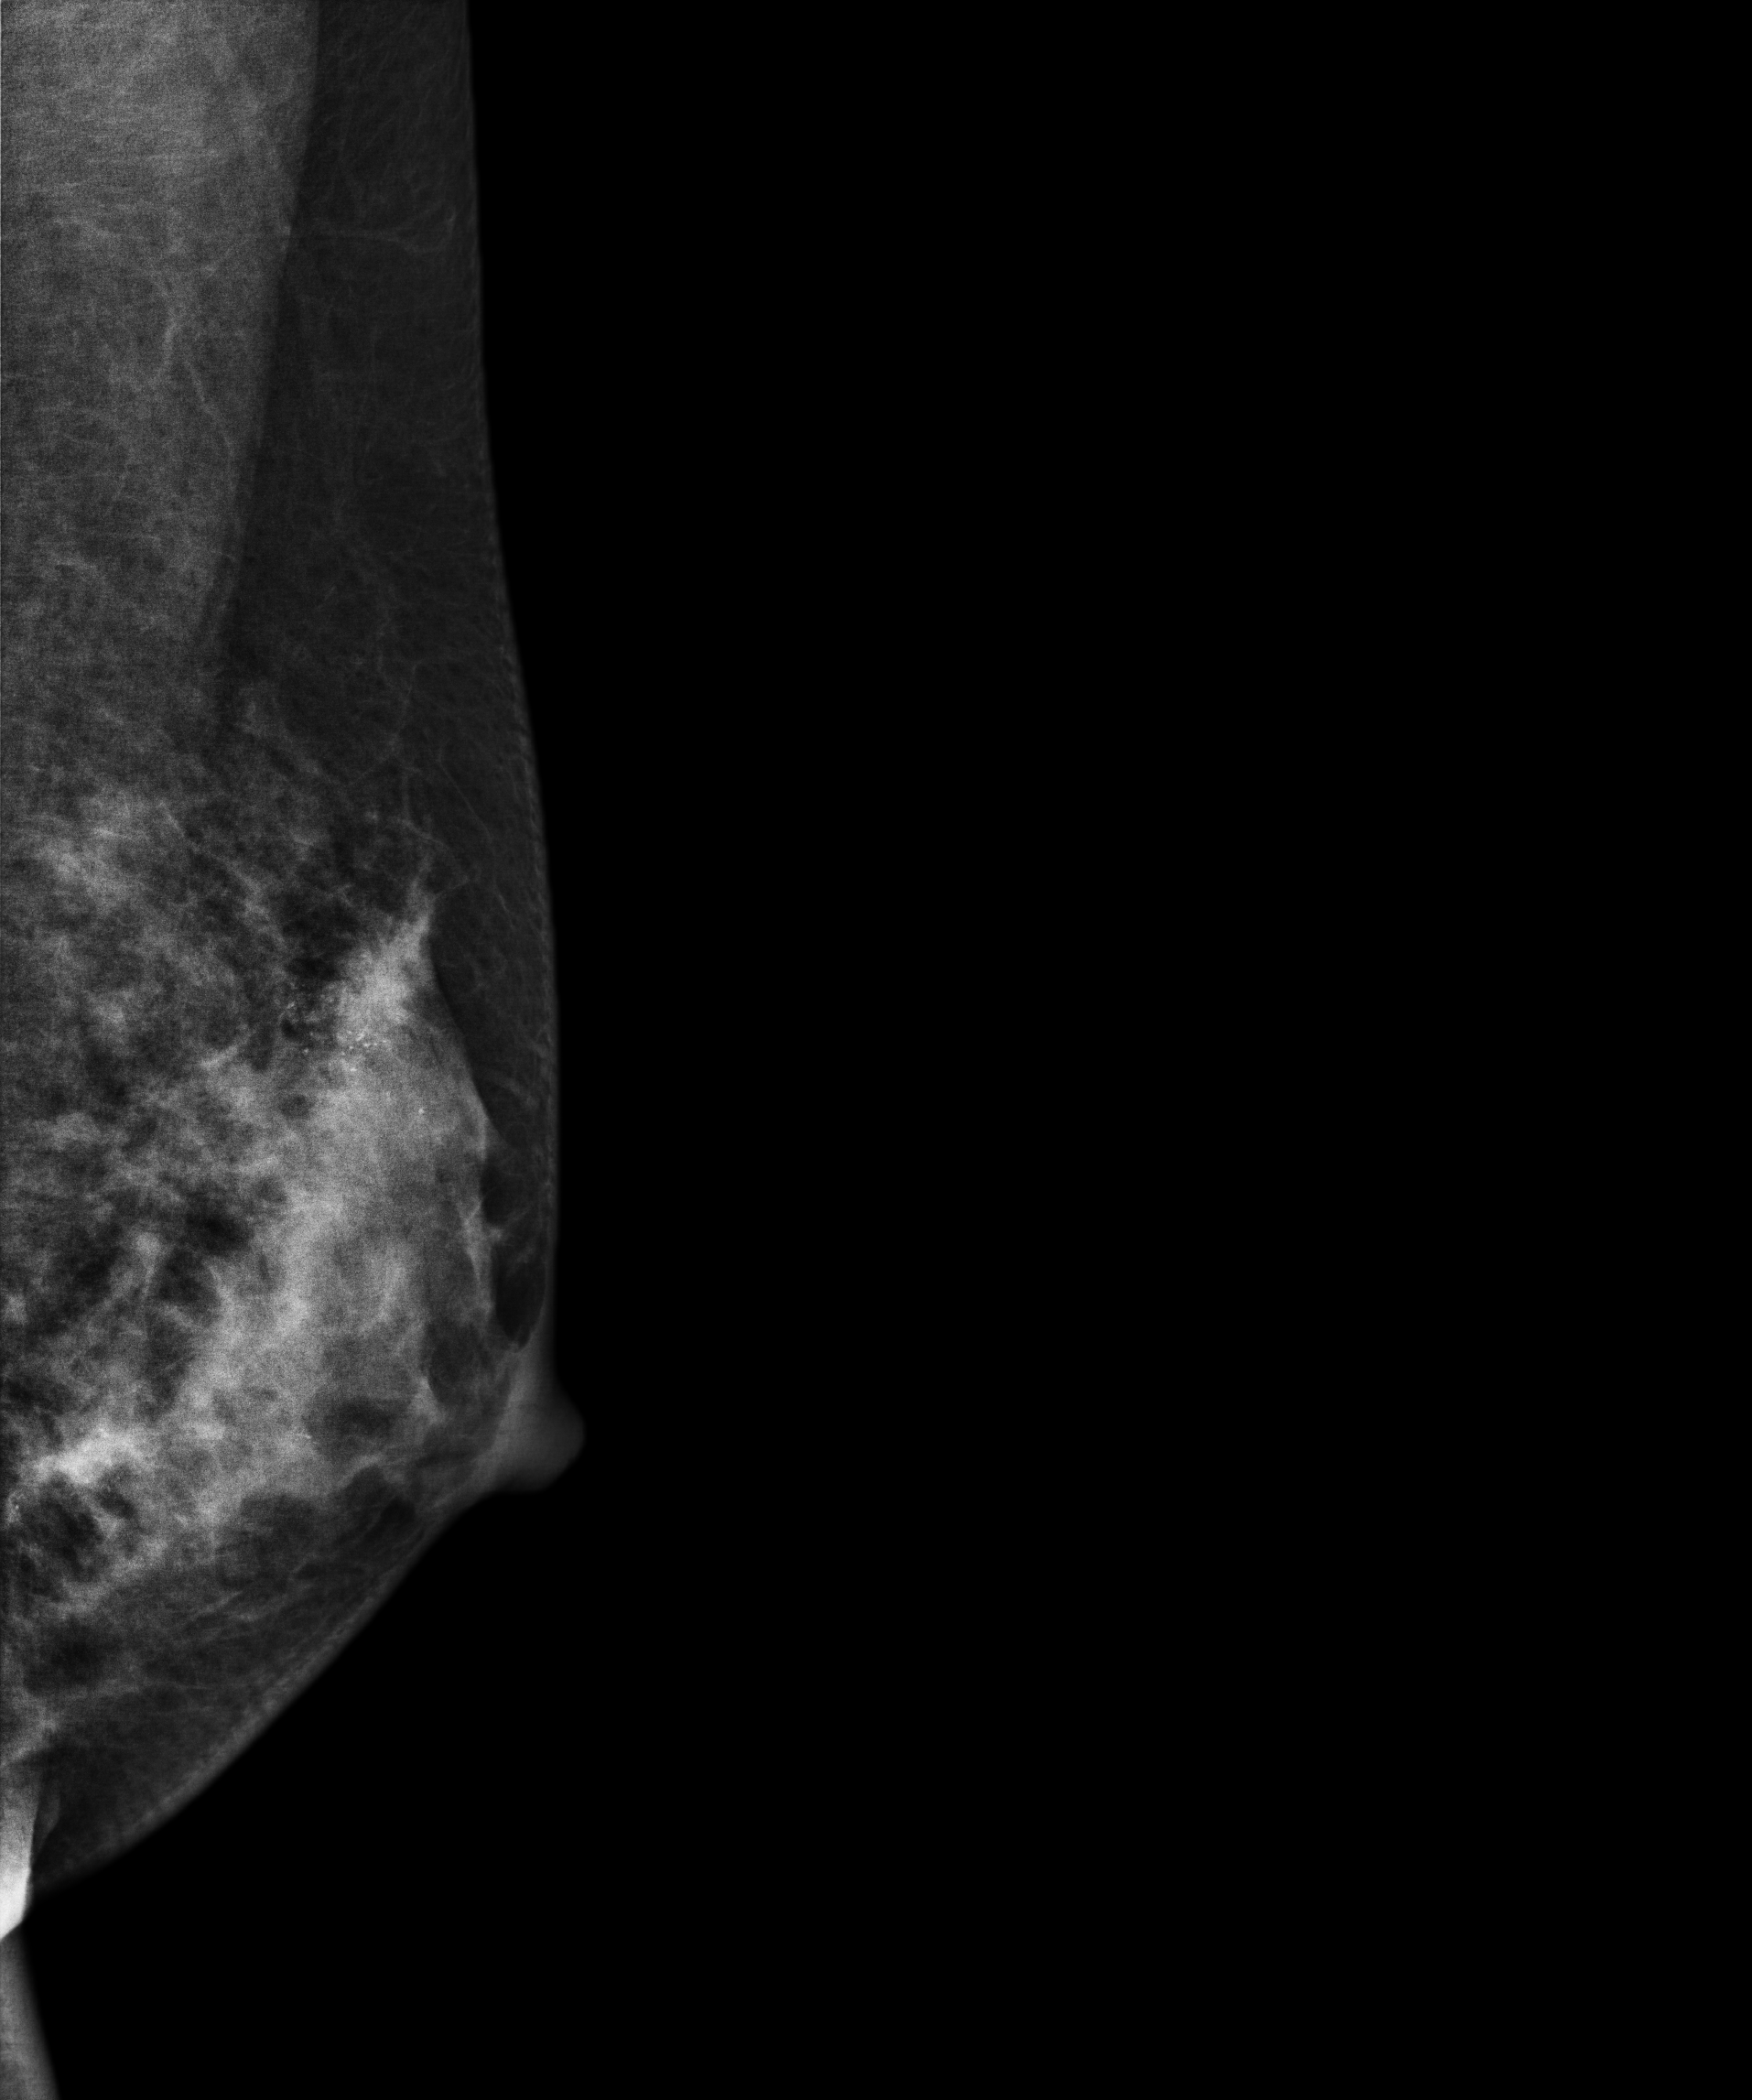
Digital mammography. Left breast, MLO projection. Patient age 30.
This breast has a mass and calcifications, pathology-confirmed malignant. Molecular subtype: luminal B.